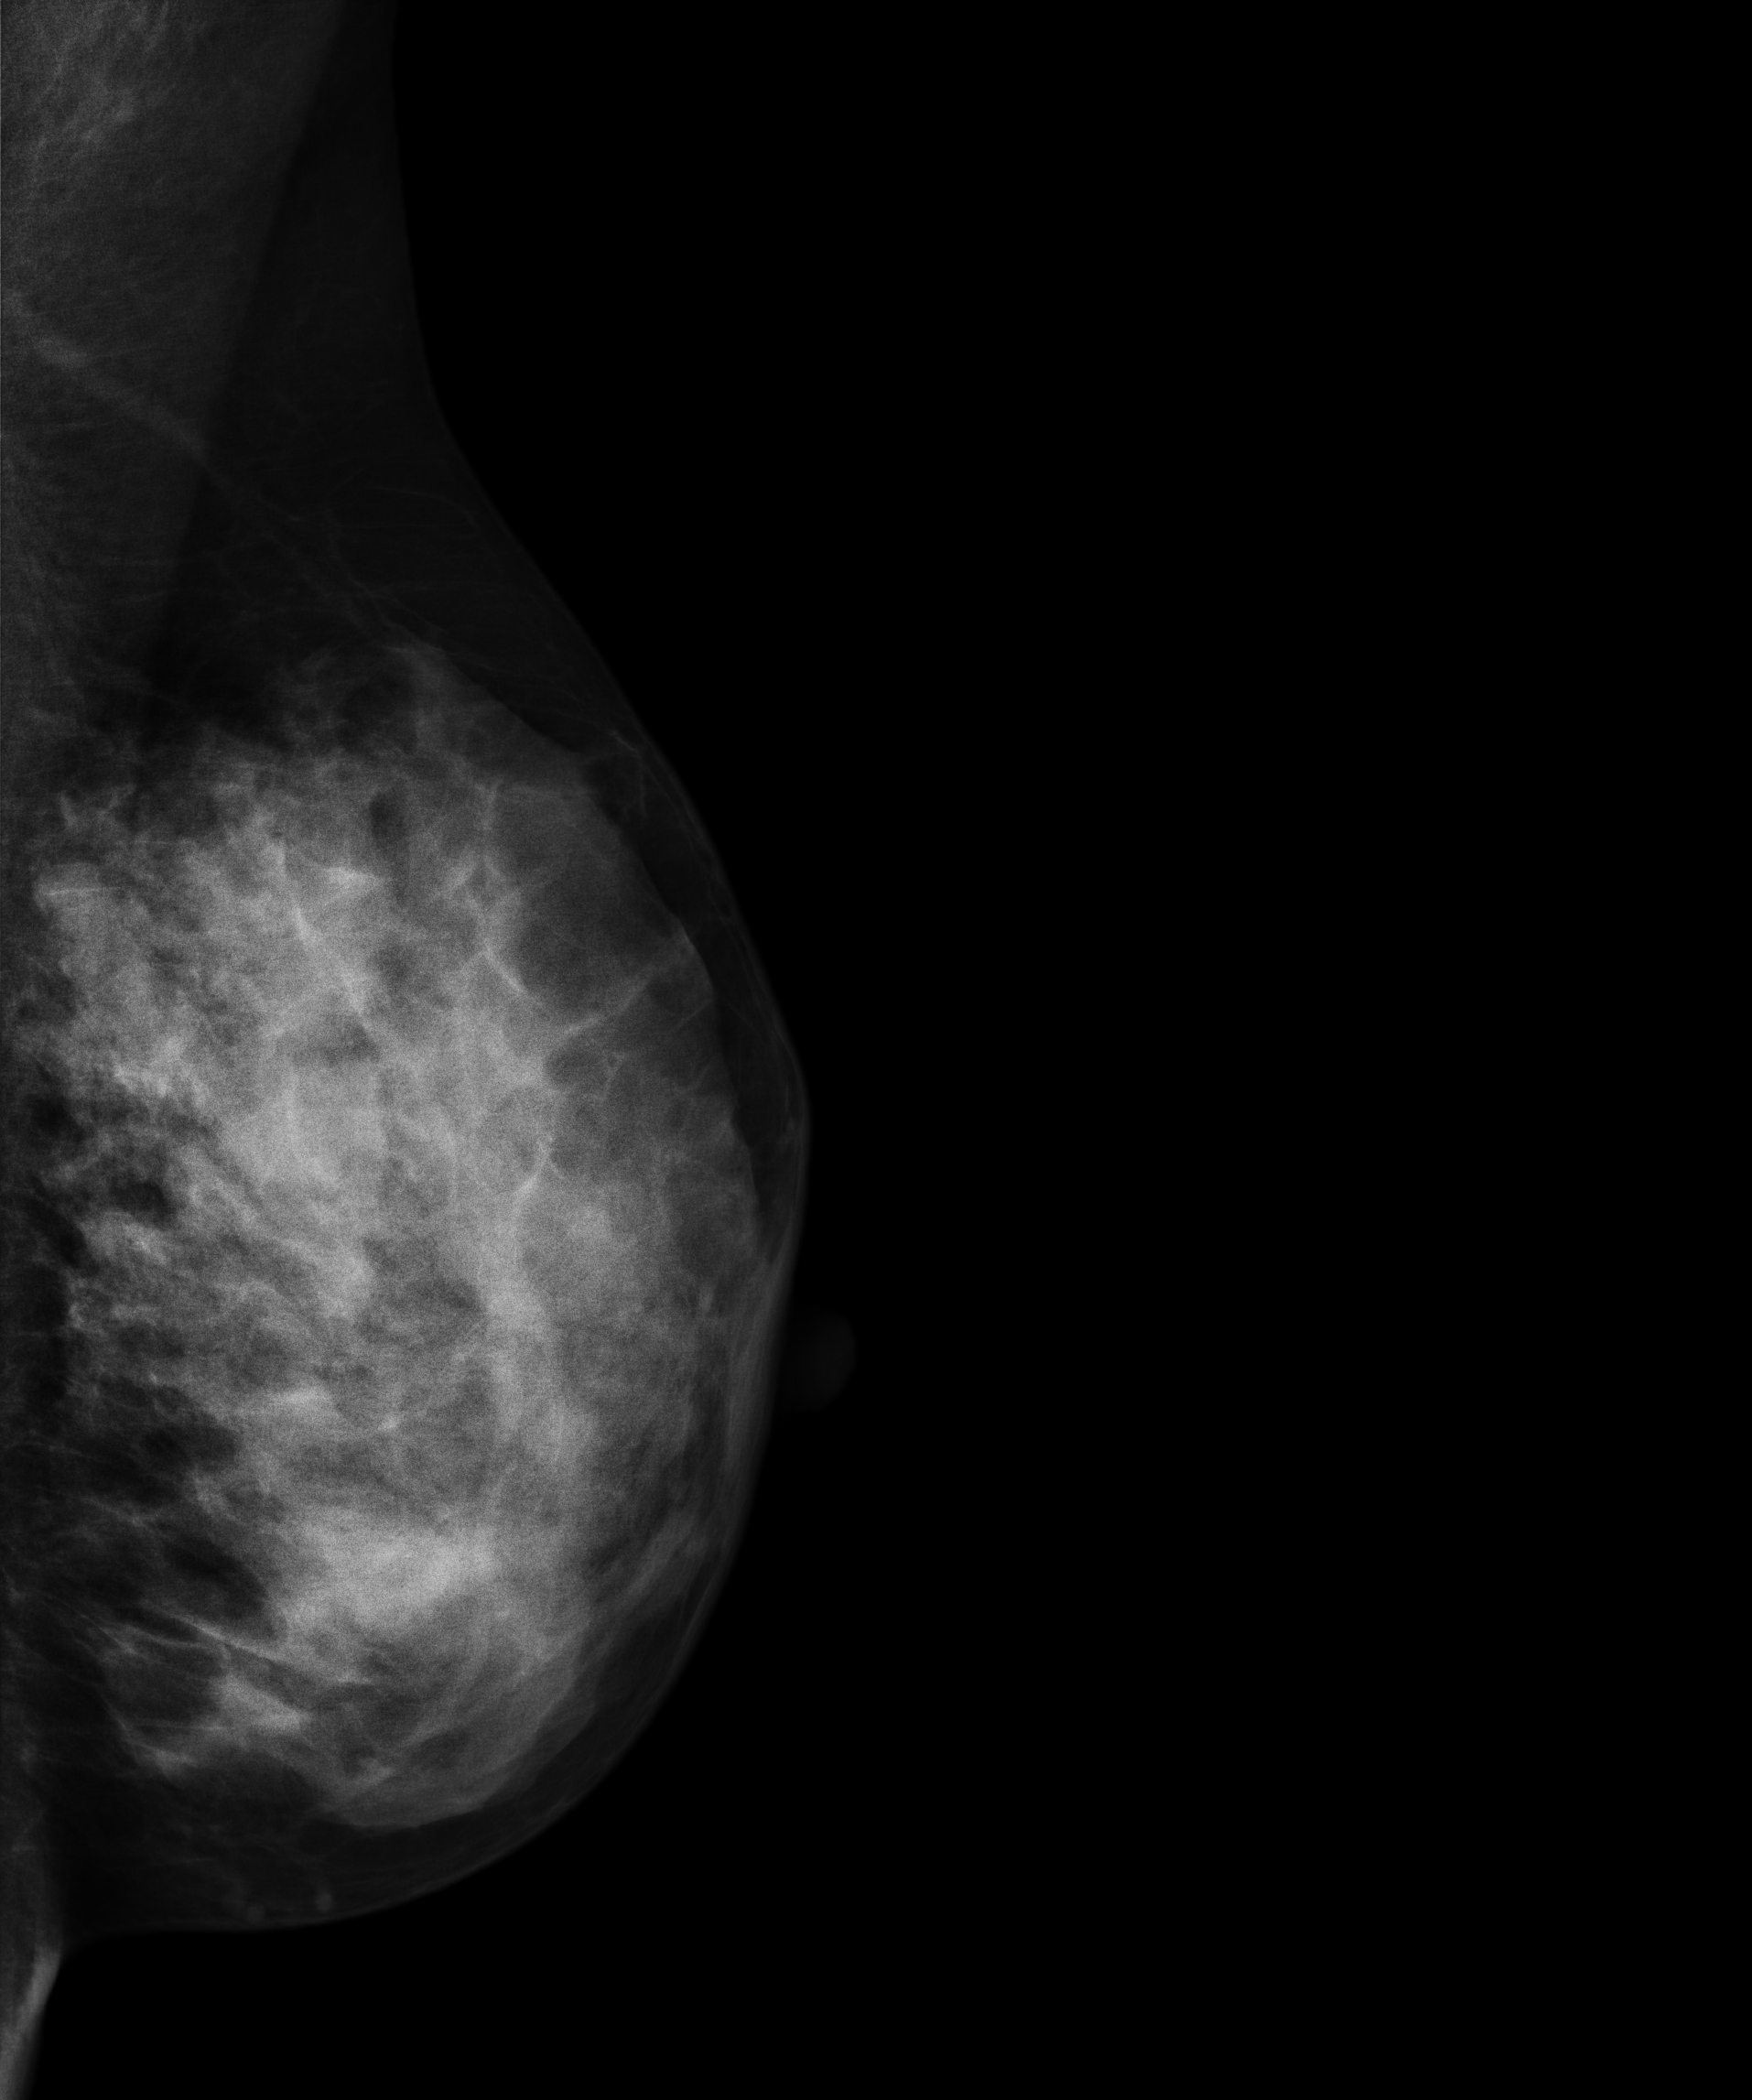
Left-breast mammogram, medio-lateral oblique. Patient age 49.
This breast has a mass, histologically confirmed malignant. Molecular subtype: luminal B.